Digital mammography. Right breast, cranio-caudal projection. 39-year-old patient.
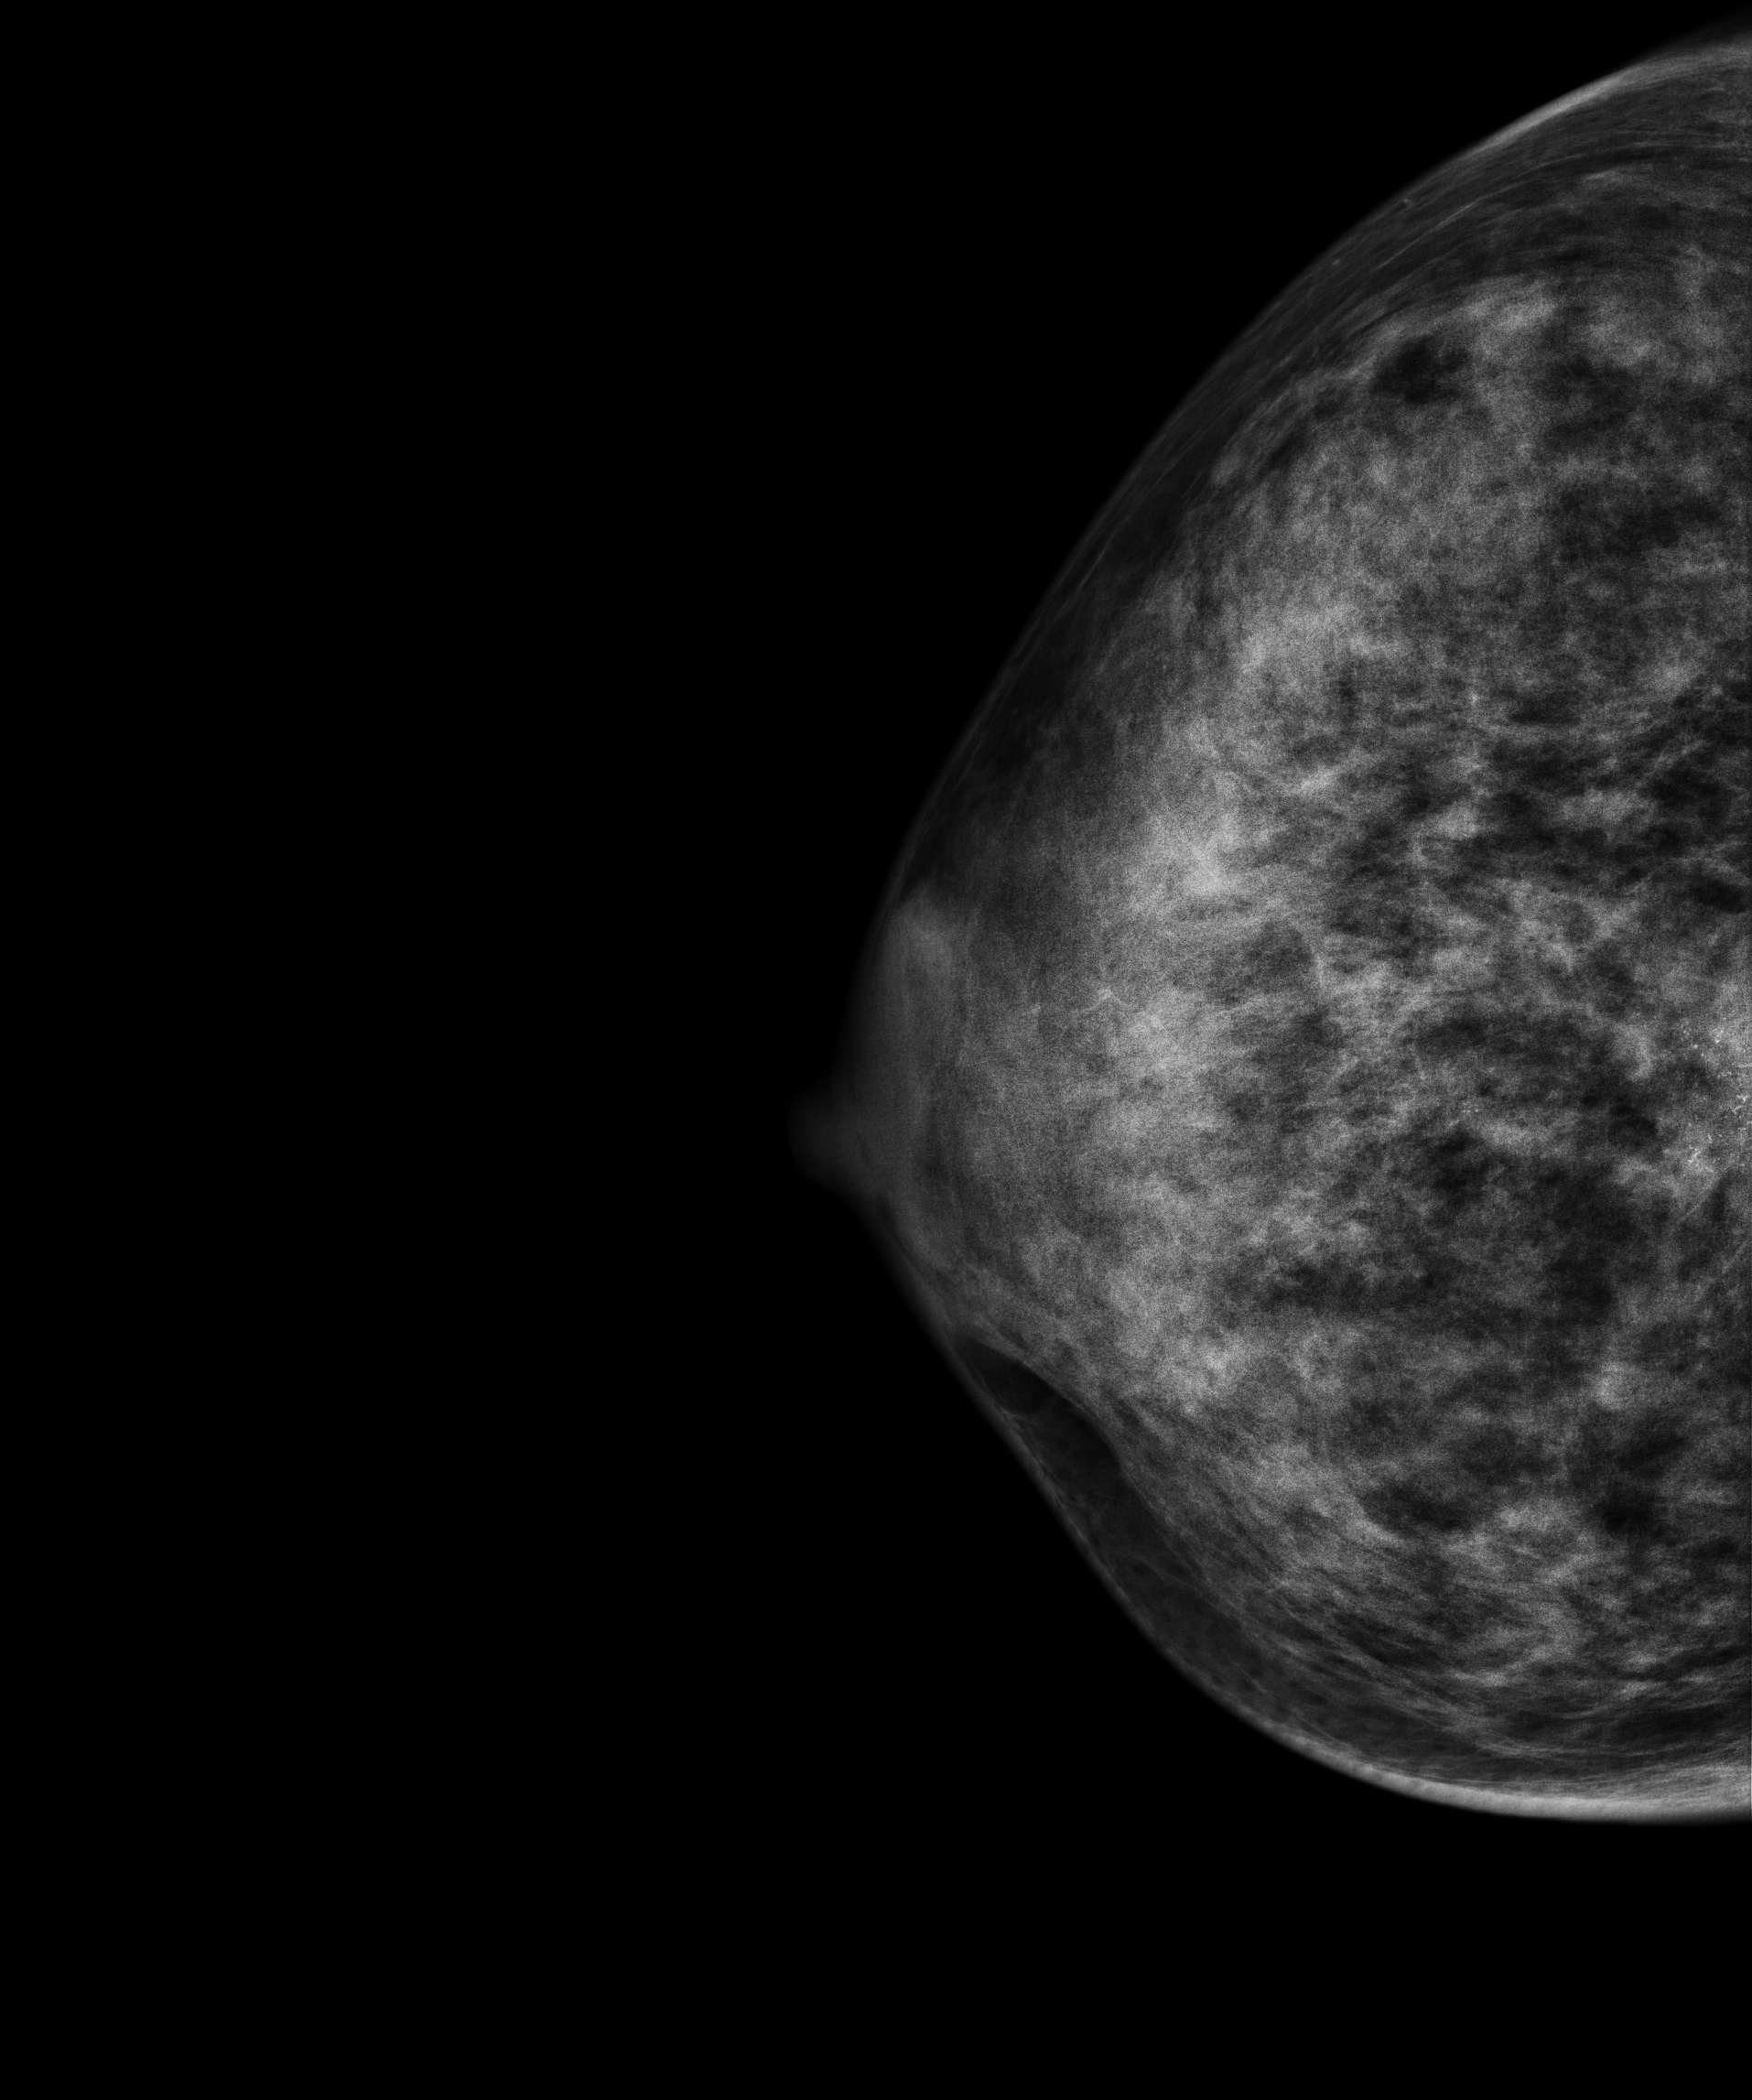
This breast has a mass and calcifications, biopsy-proven malignant. Molecular subtype: HER2-enriched.